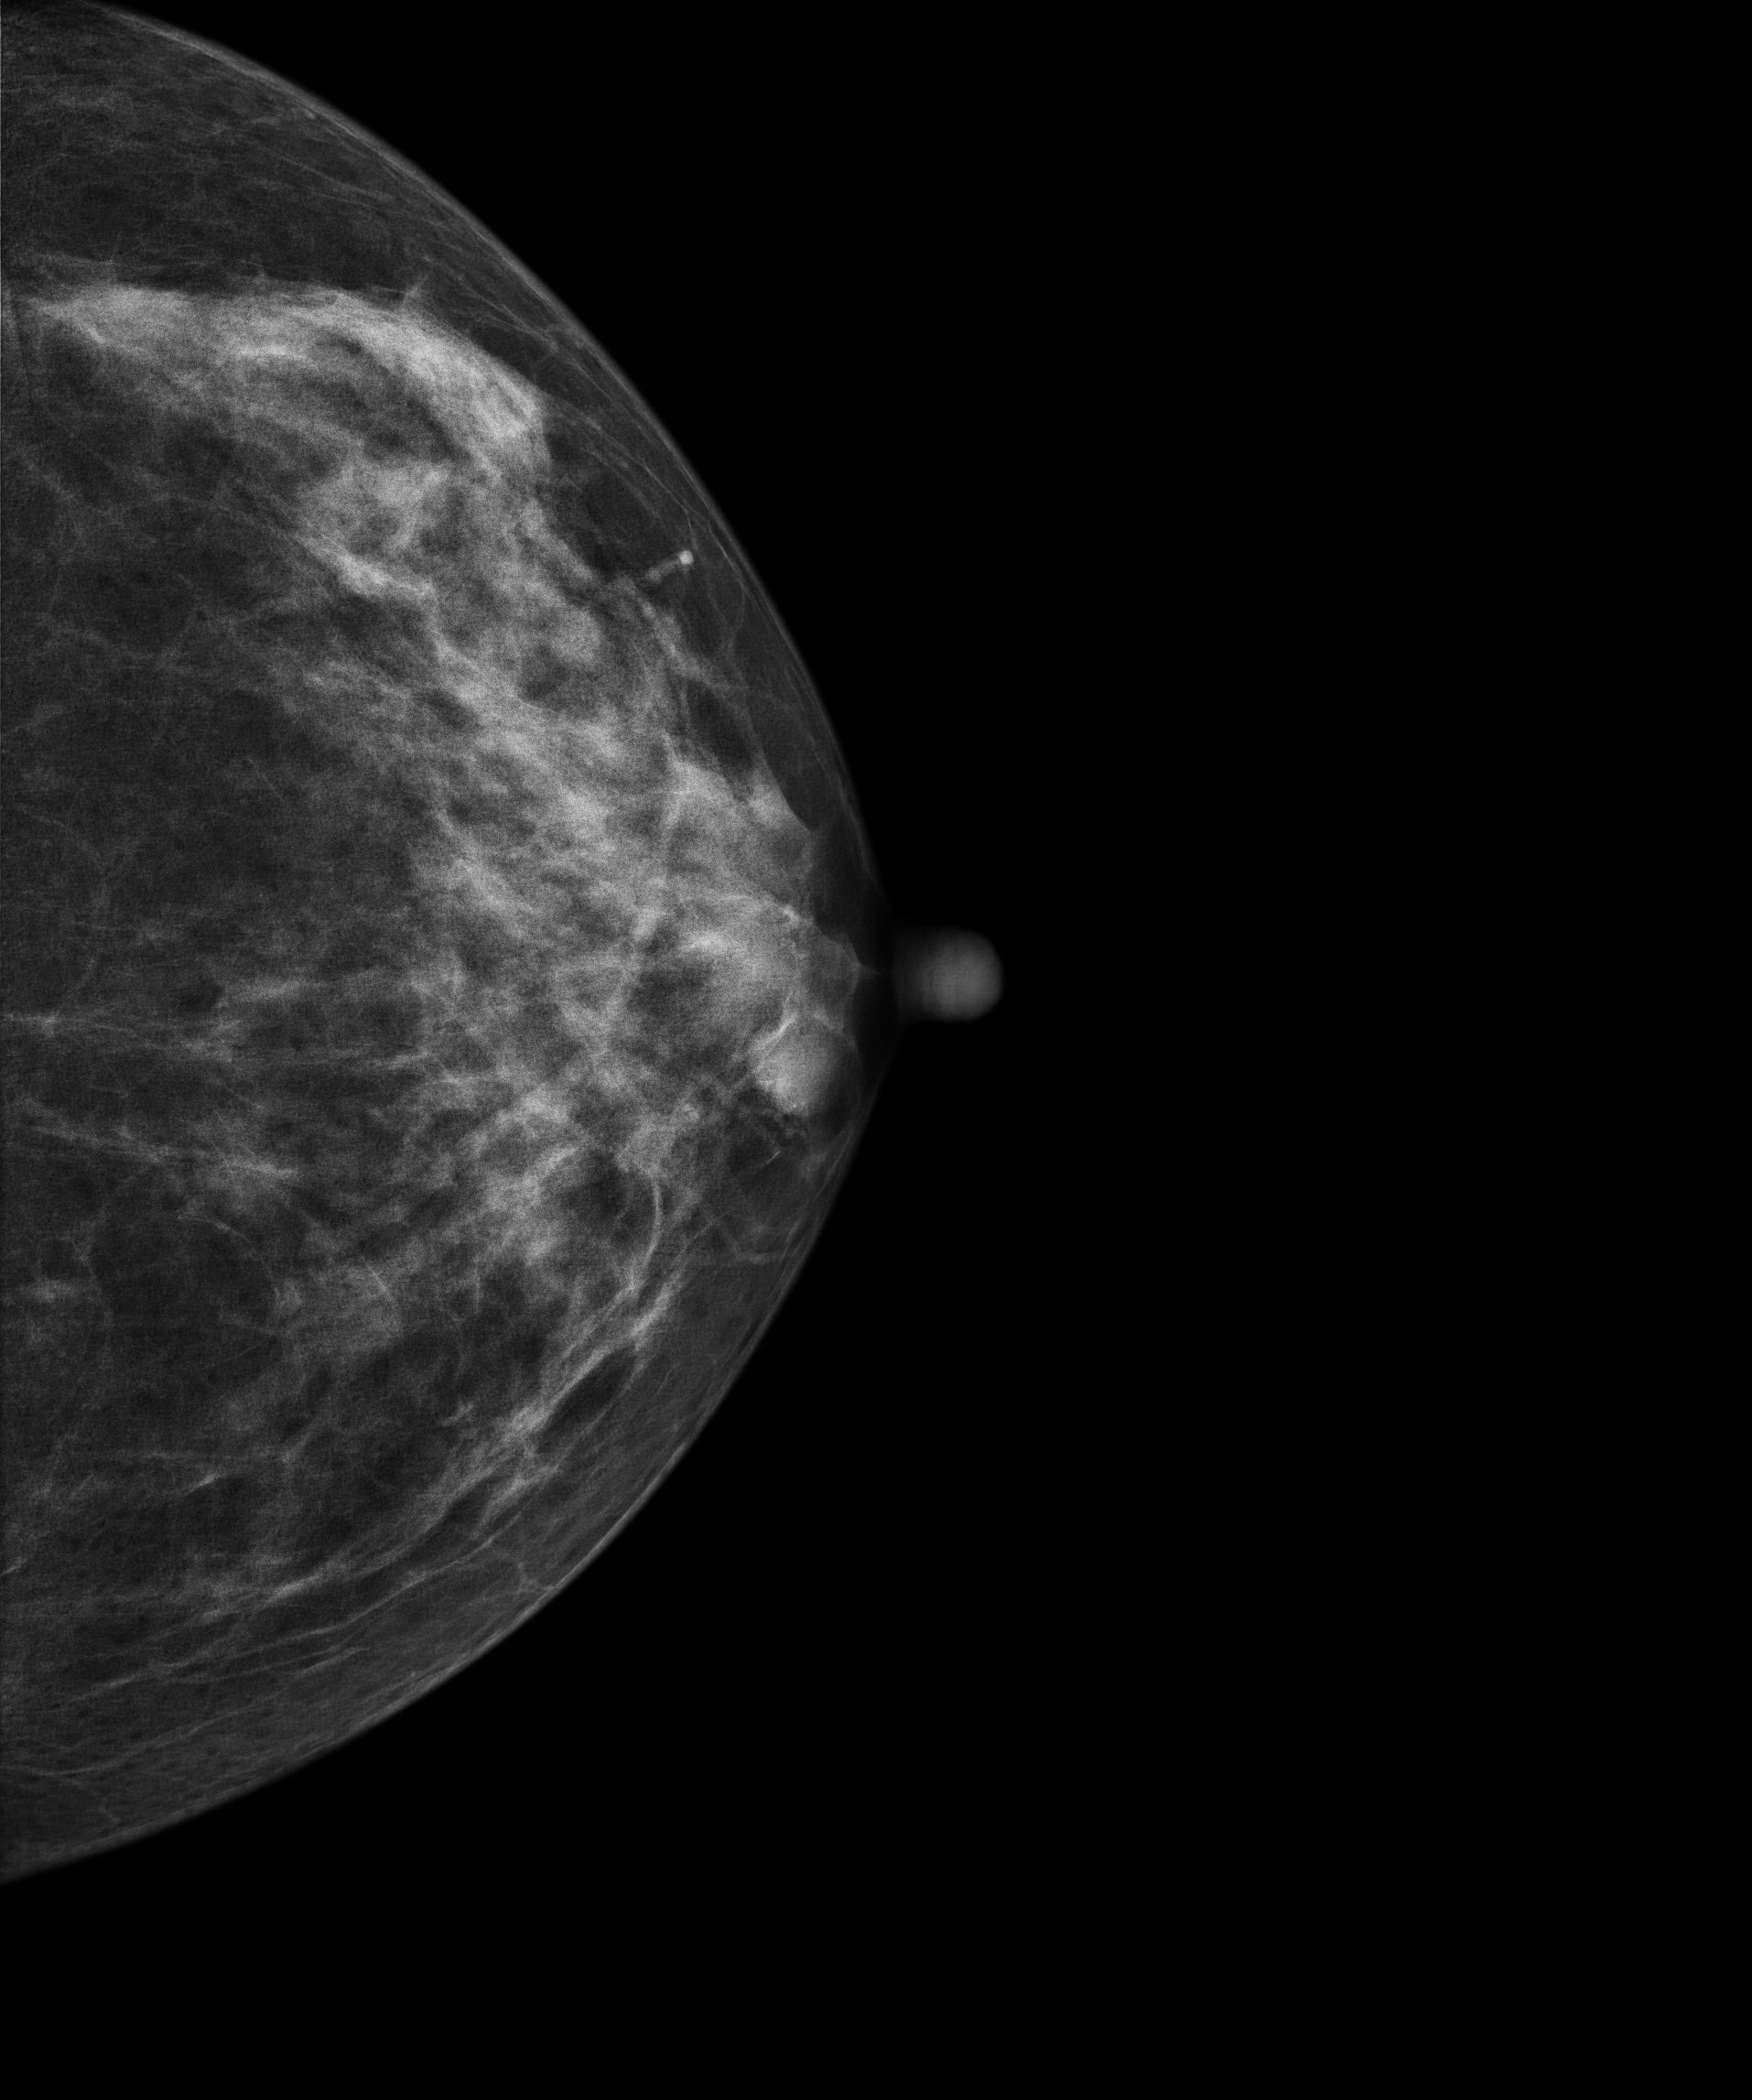
Left-breast mammogram, cranio-caudal. 39 y/o patient.
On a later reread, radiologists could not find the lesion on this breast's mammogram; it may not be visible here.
This breast has a mass, pathology-confirmed benign.